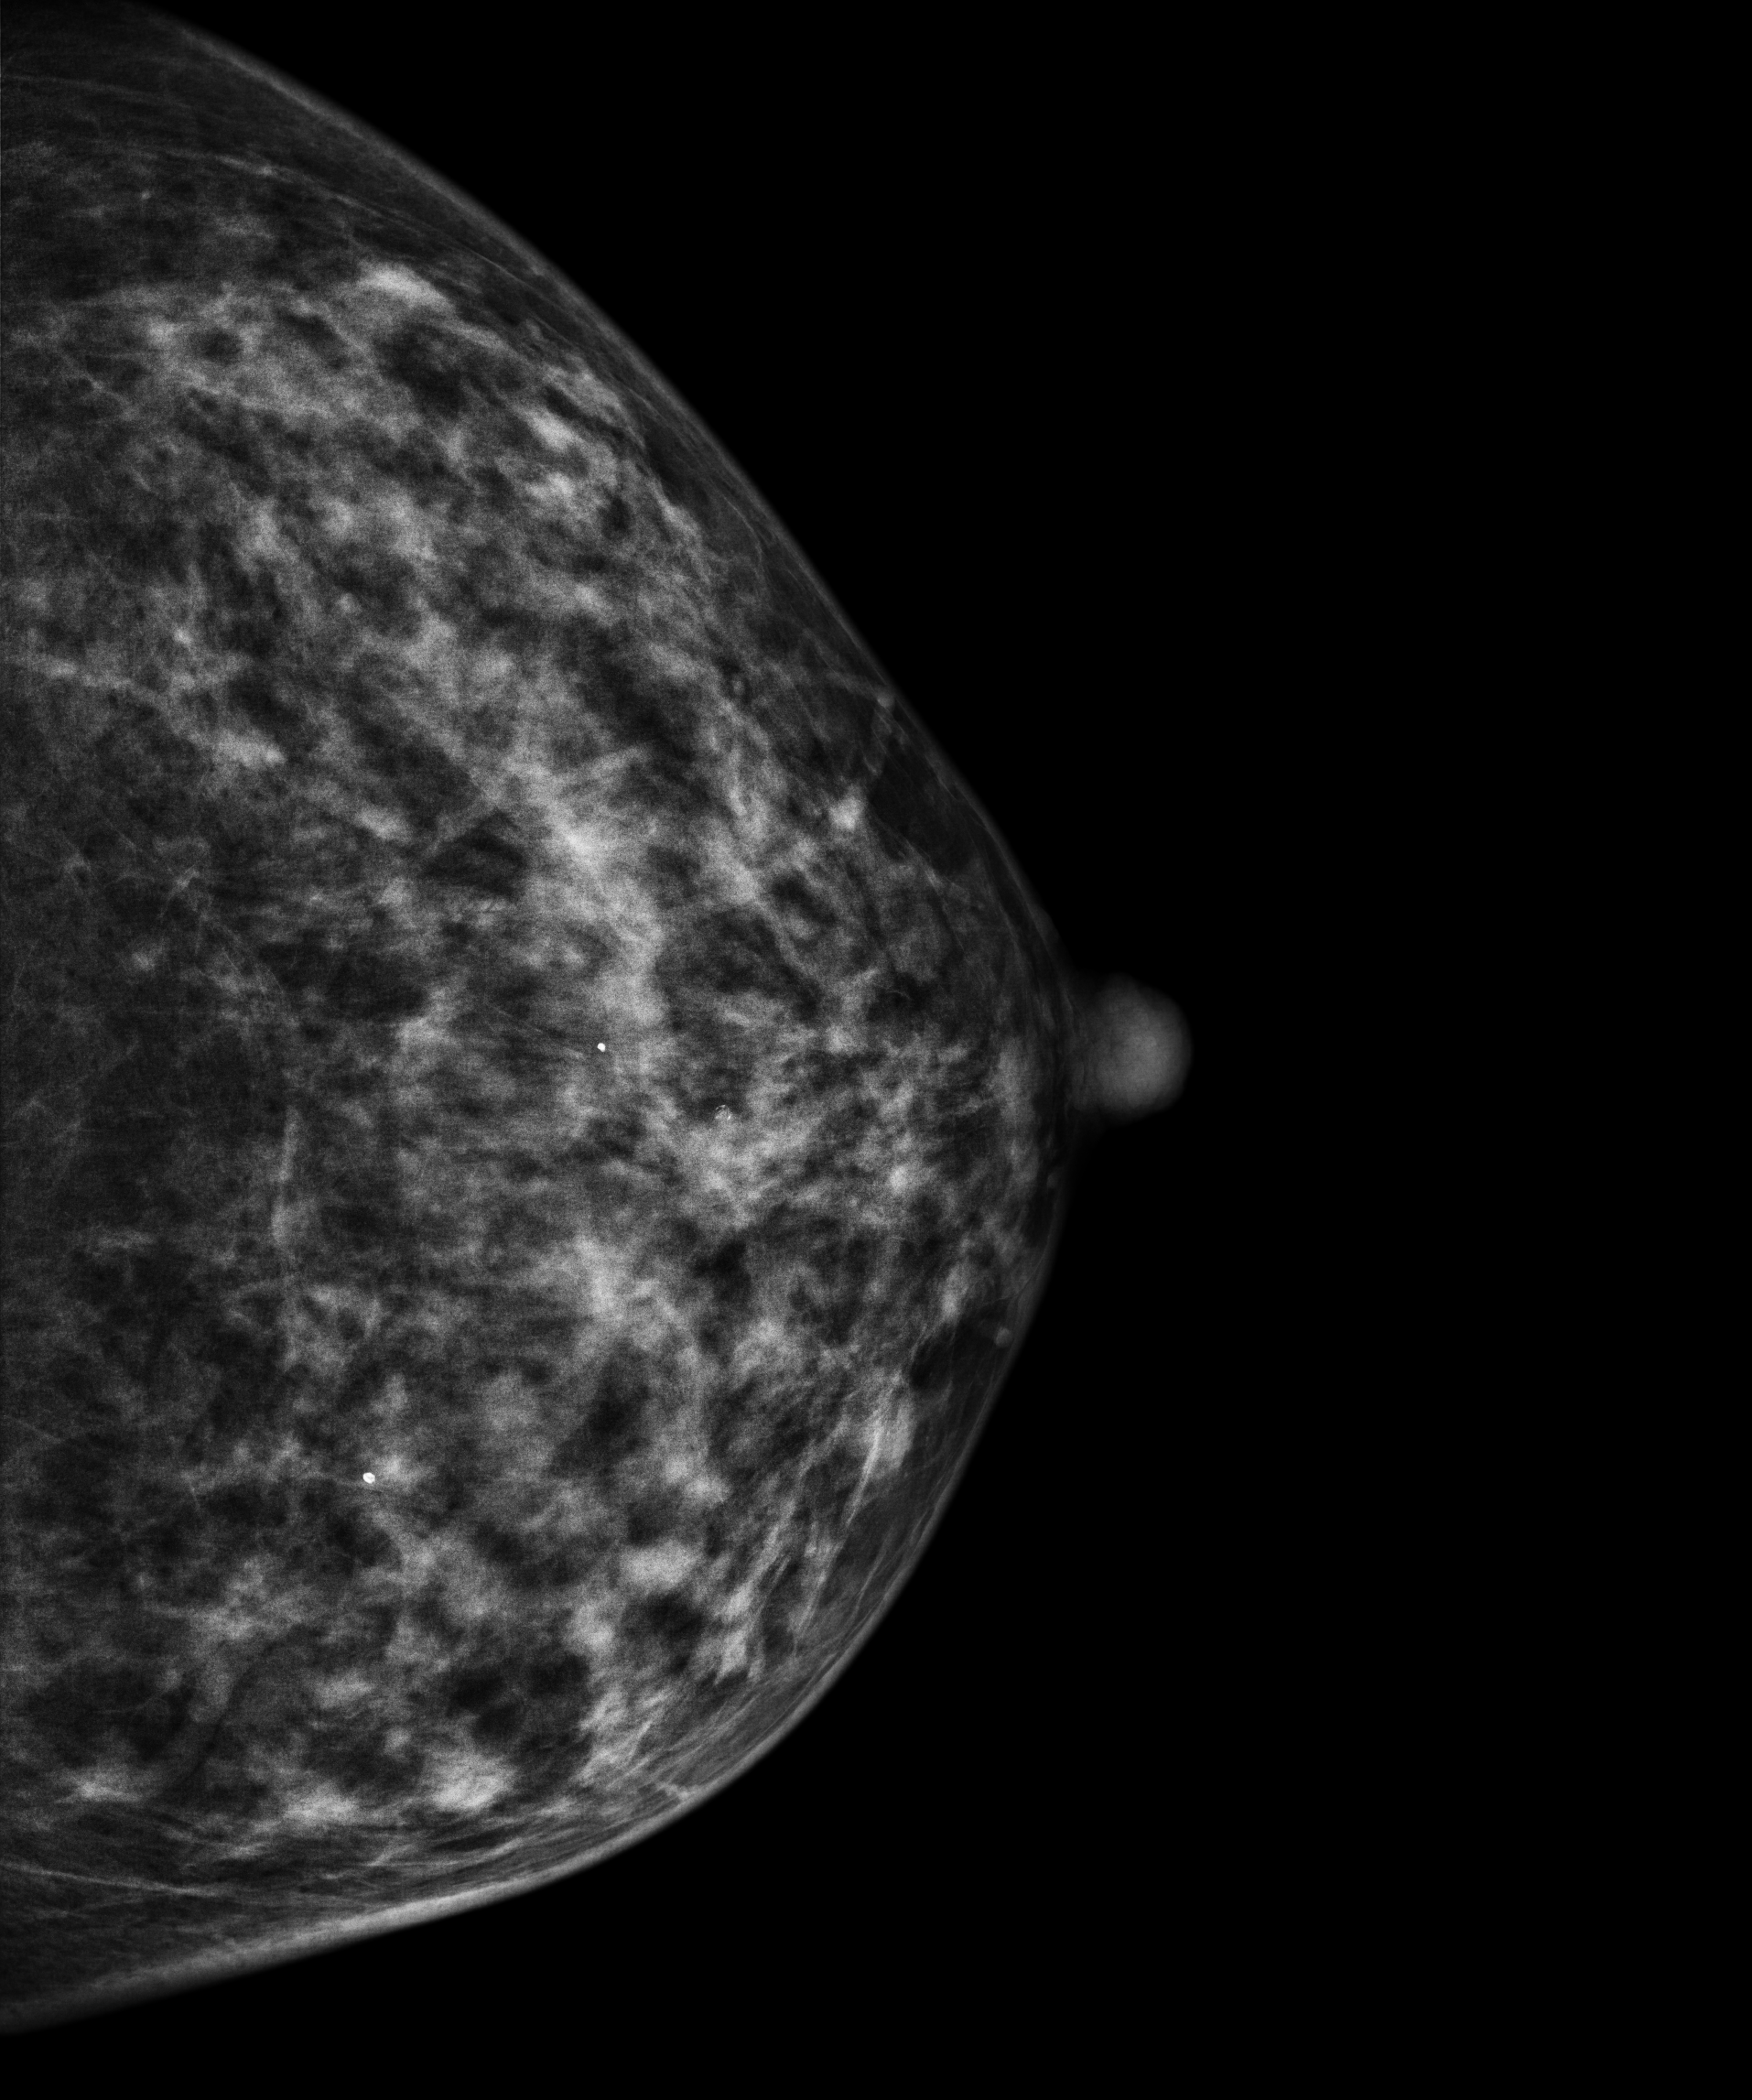
Mammogram — left cranio-caudal. 51-year-old patient.
Contralateral breast — no documented abnormality on this side.